Mammogram — right cranio-caudal. Patient age 48.
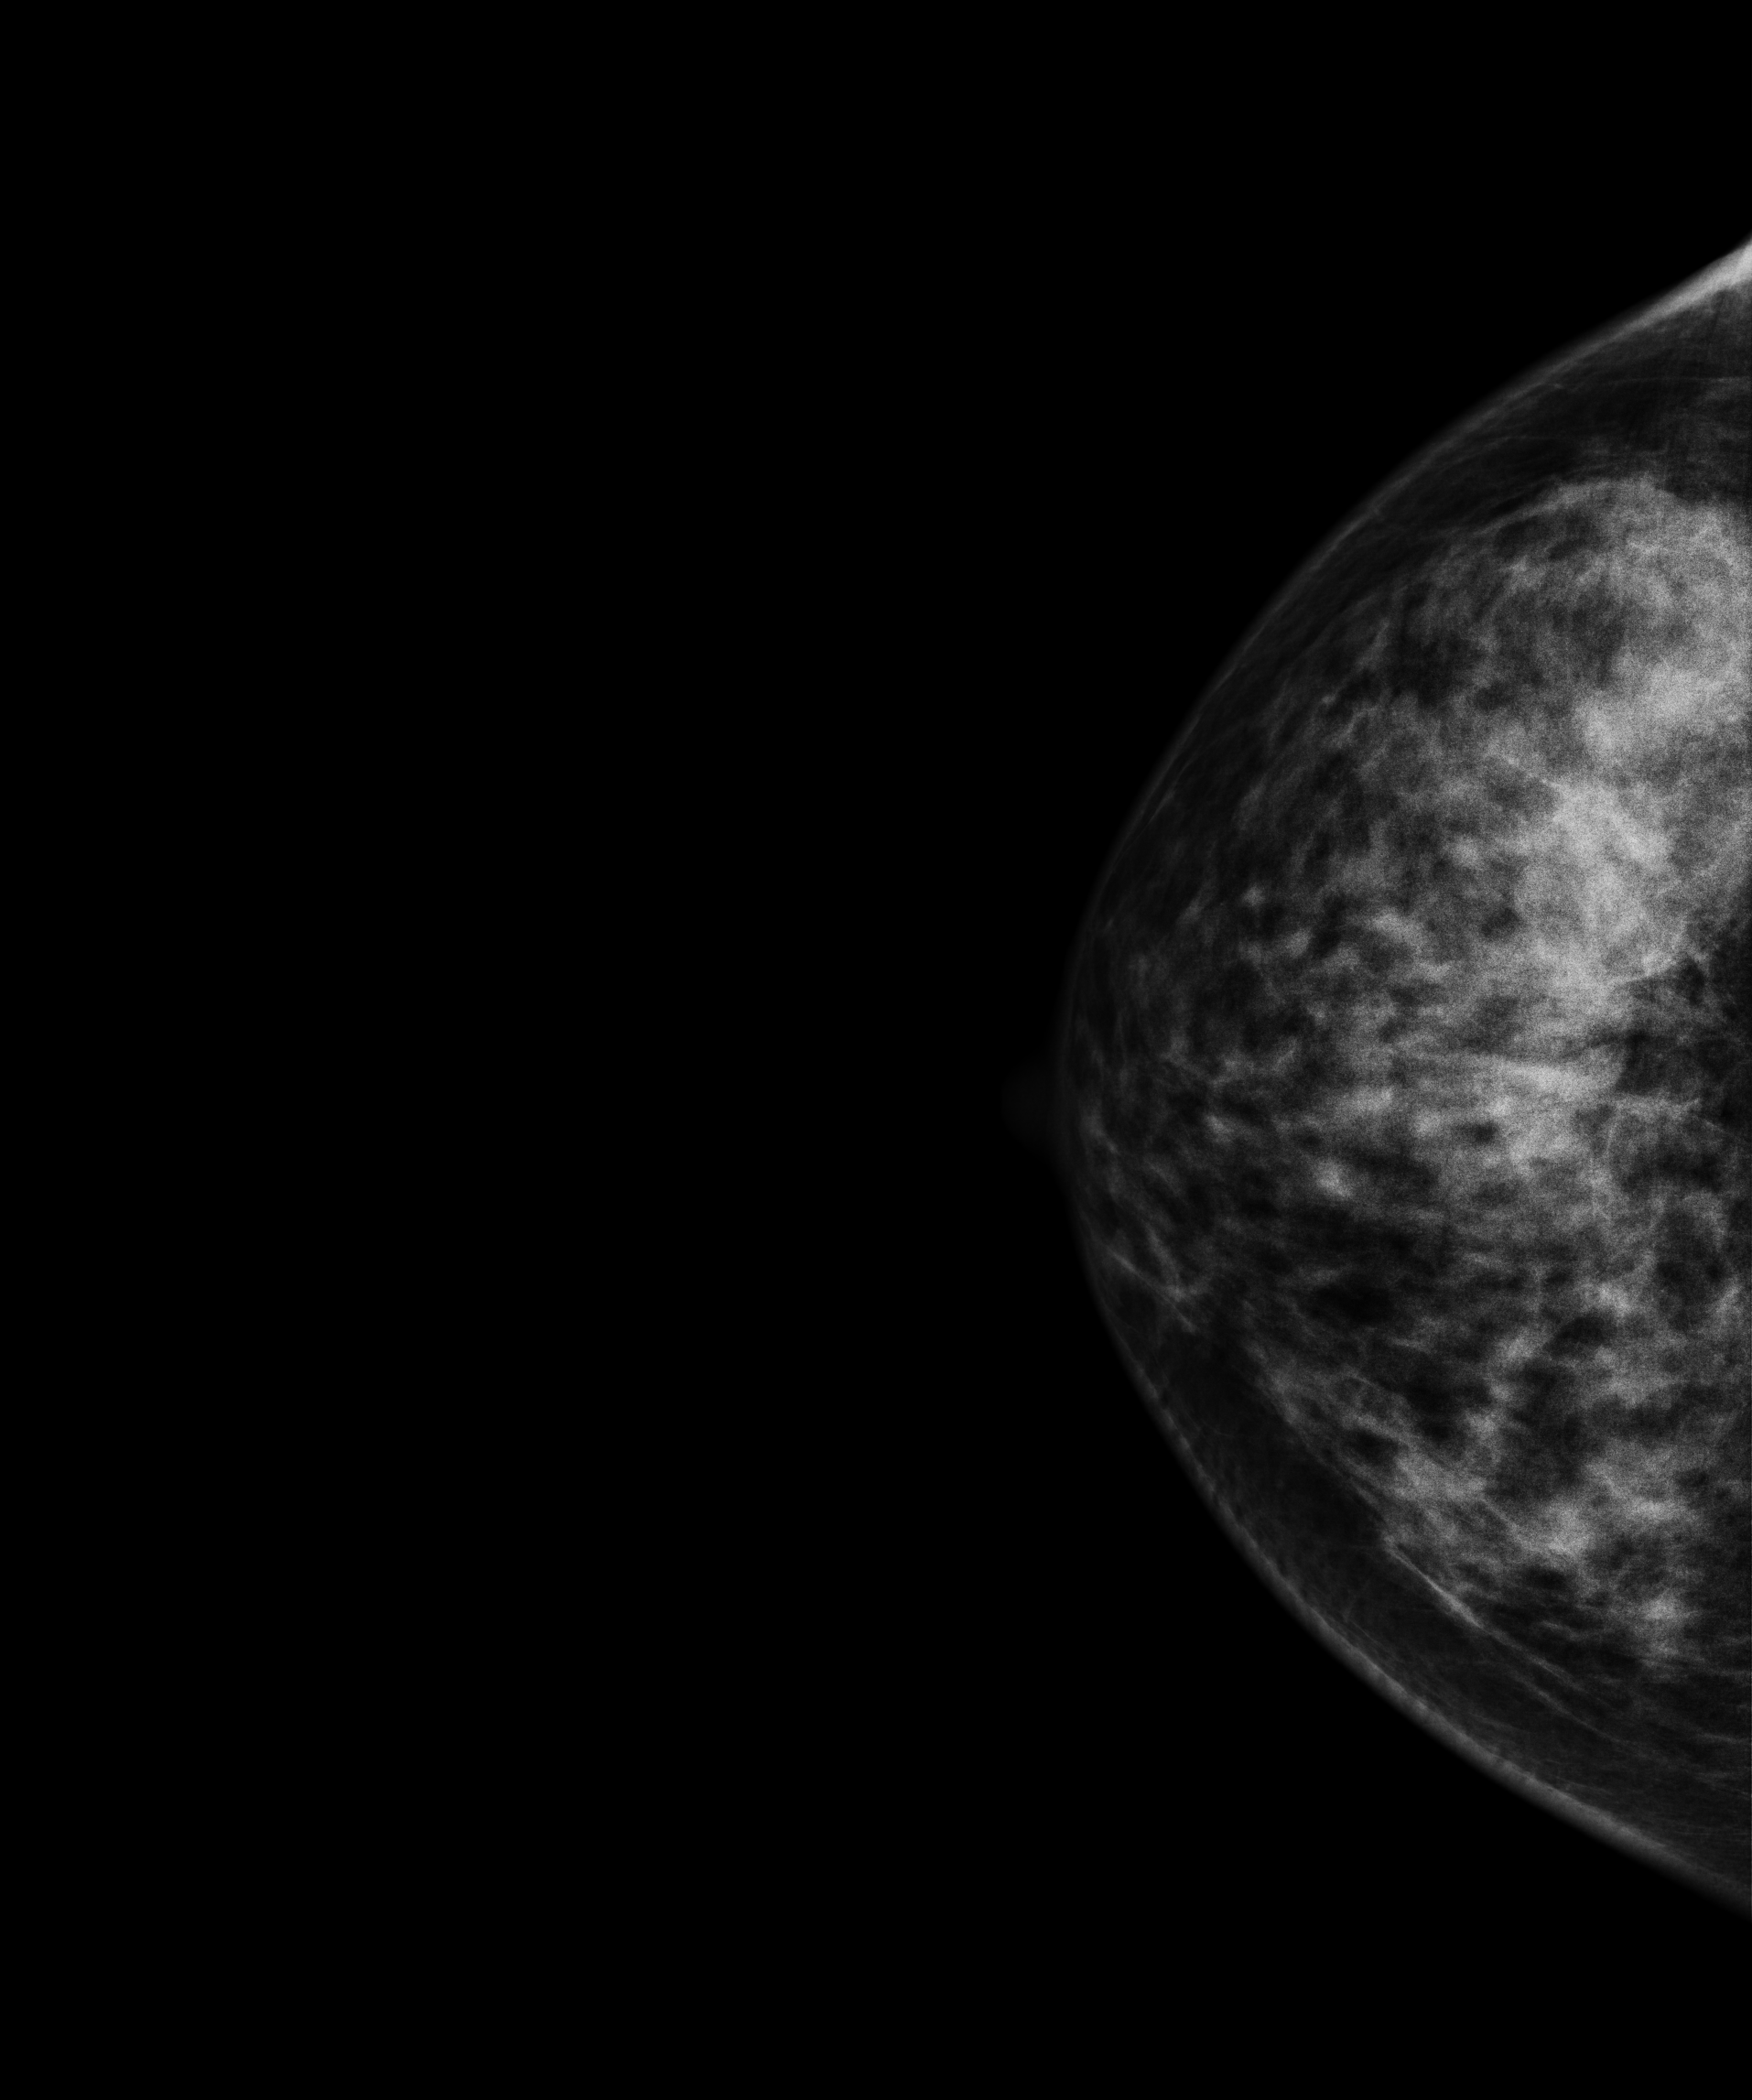
Contralateral breast — no documented abnormality on this side.